Digital mammography. Left breast, cranio-caudal projection. 58-year-old patient.
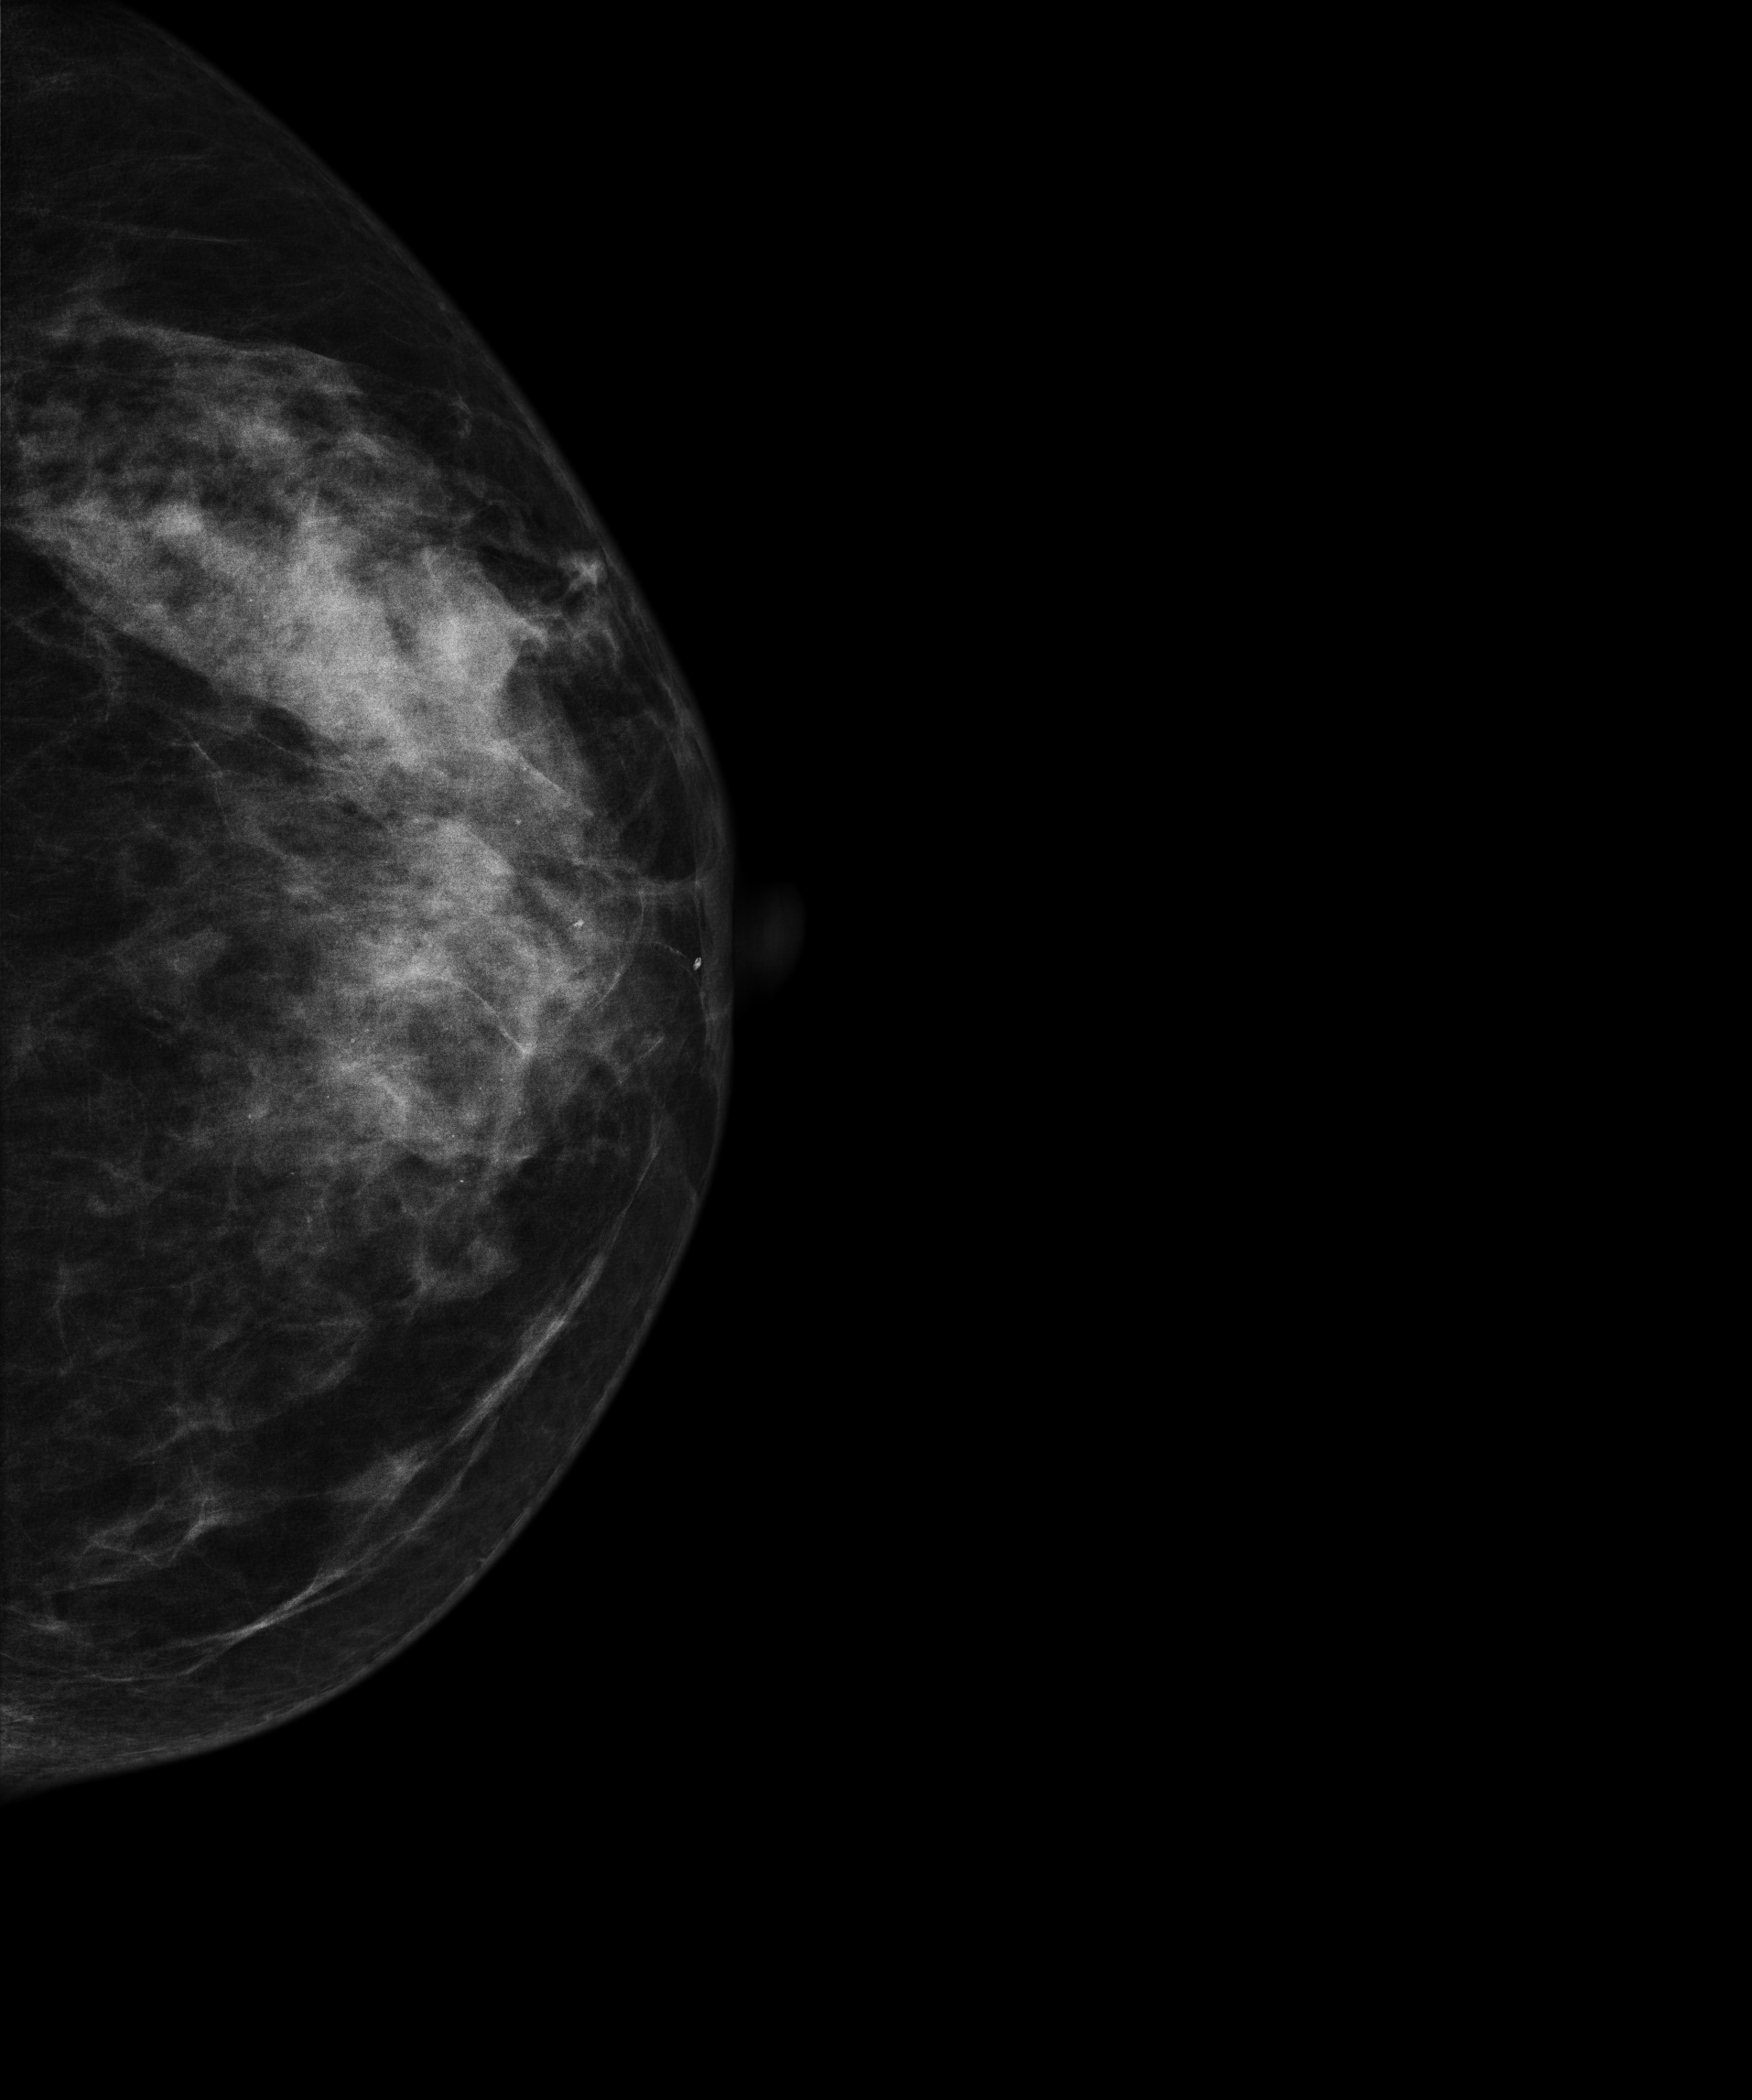
This breast has a mass and calcifications, histologically confirmed benign.